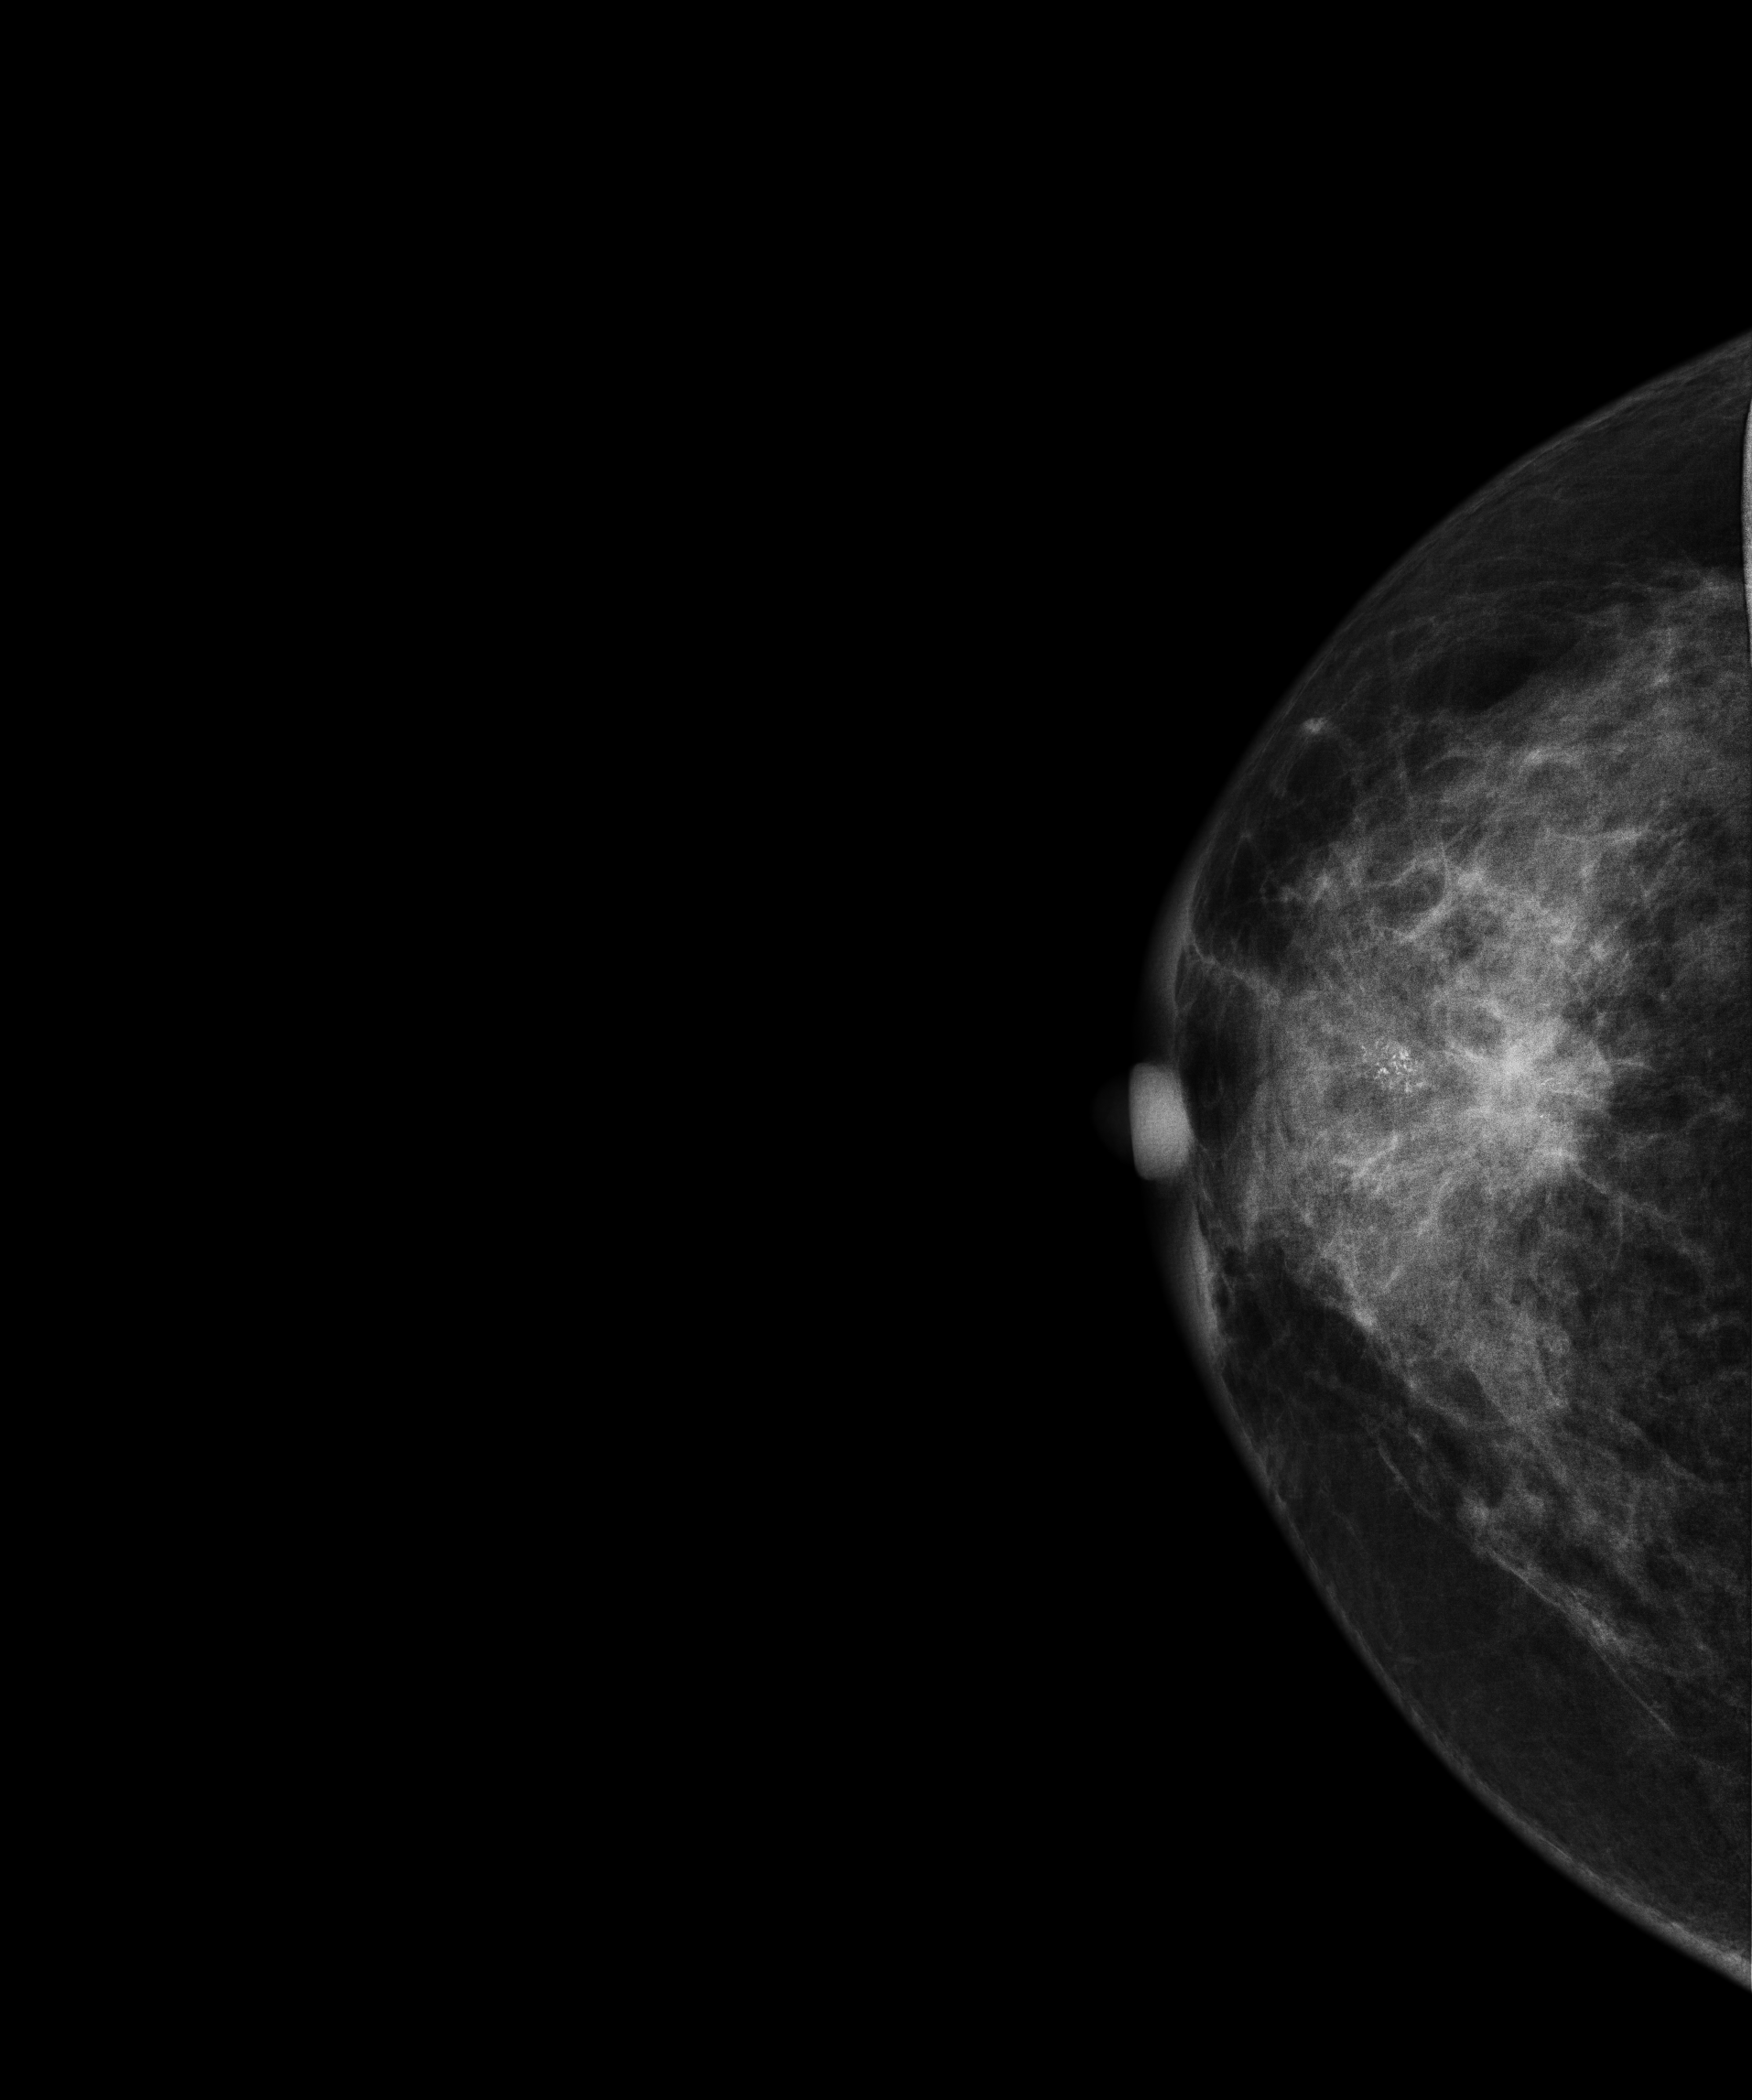
CC mammogram of the right breast. 63 y/o patient.
This breast has a mass and calcifications, pathology-confirmed malignant. Molecular subtype: luminal B.